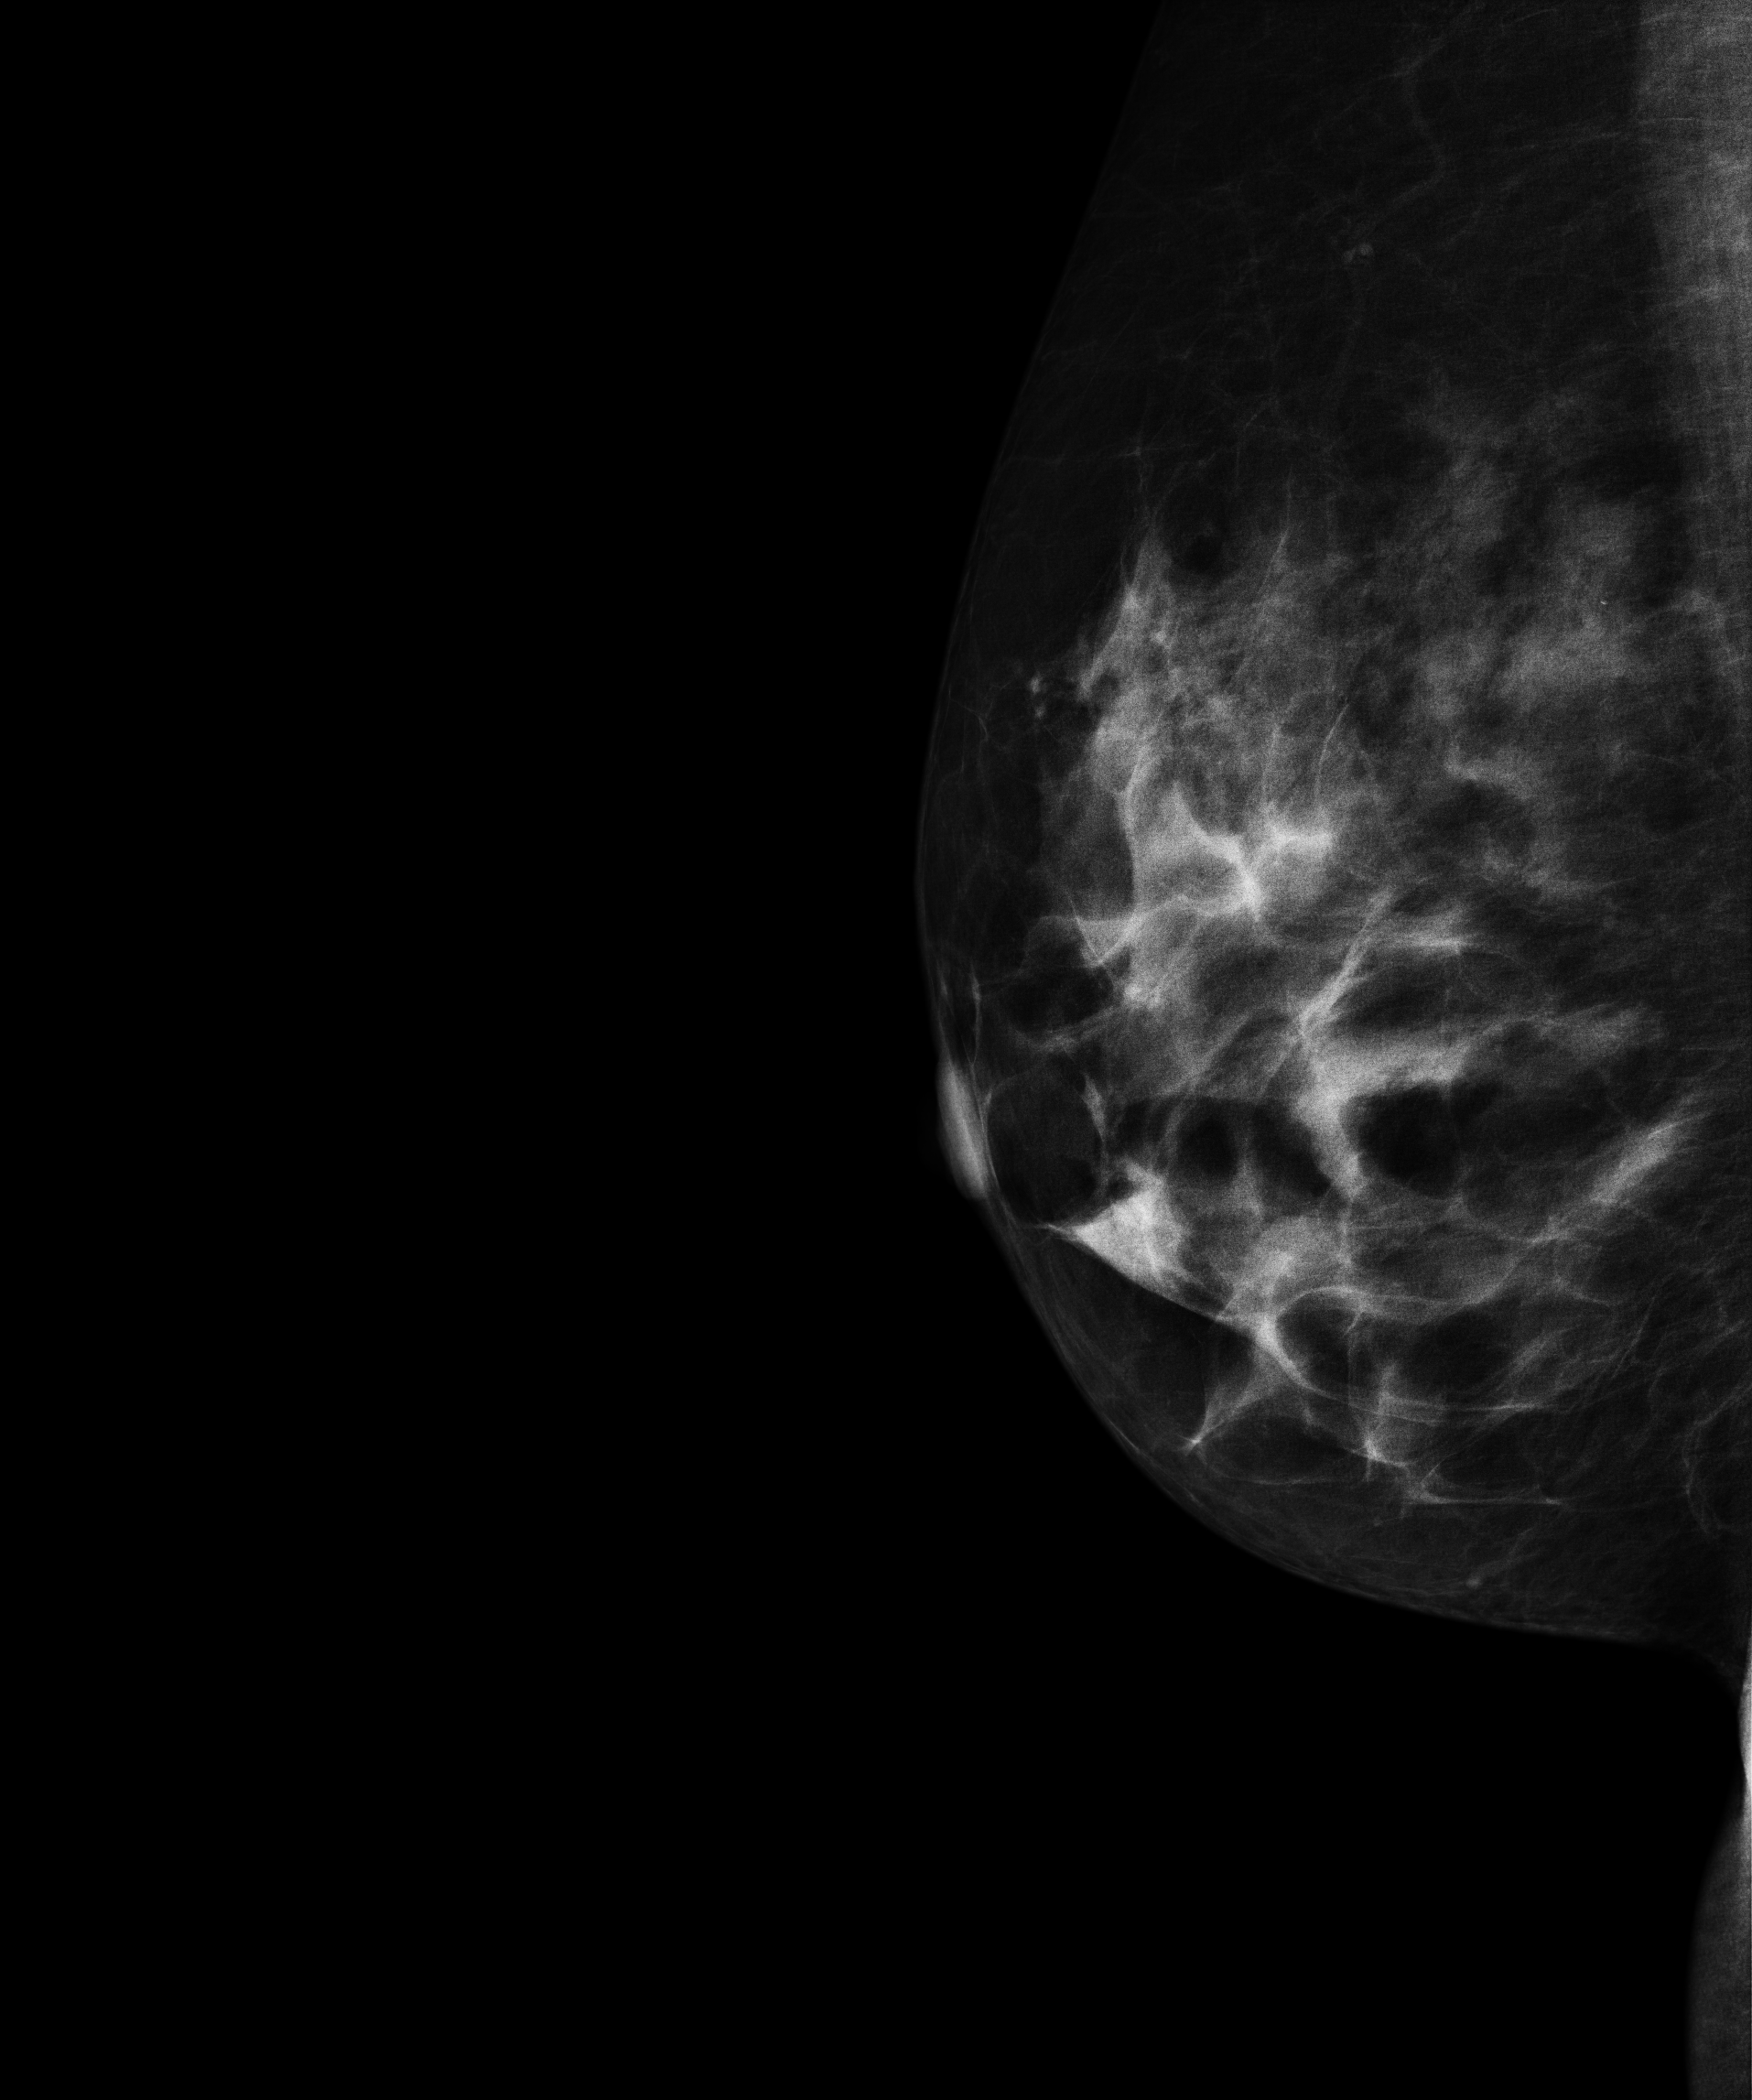
Mammogram, right breast, cranio-caudal view. Patient age 51.
Contralateral breast — no documented abnormality on this side.